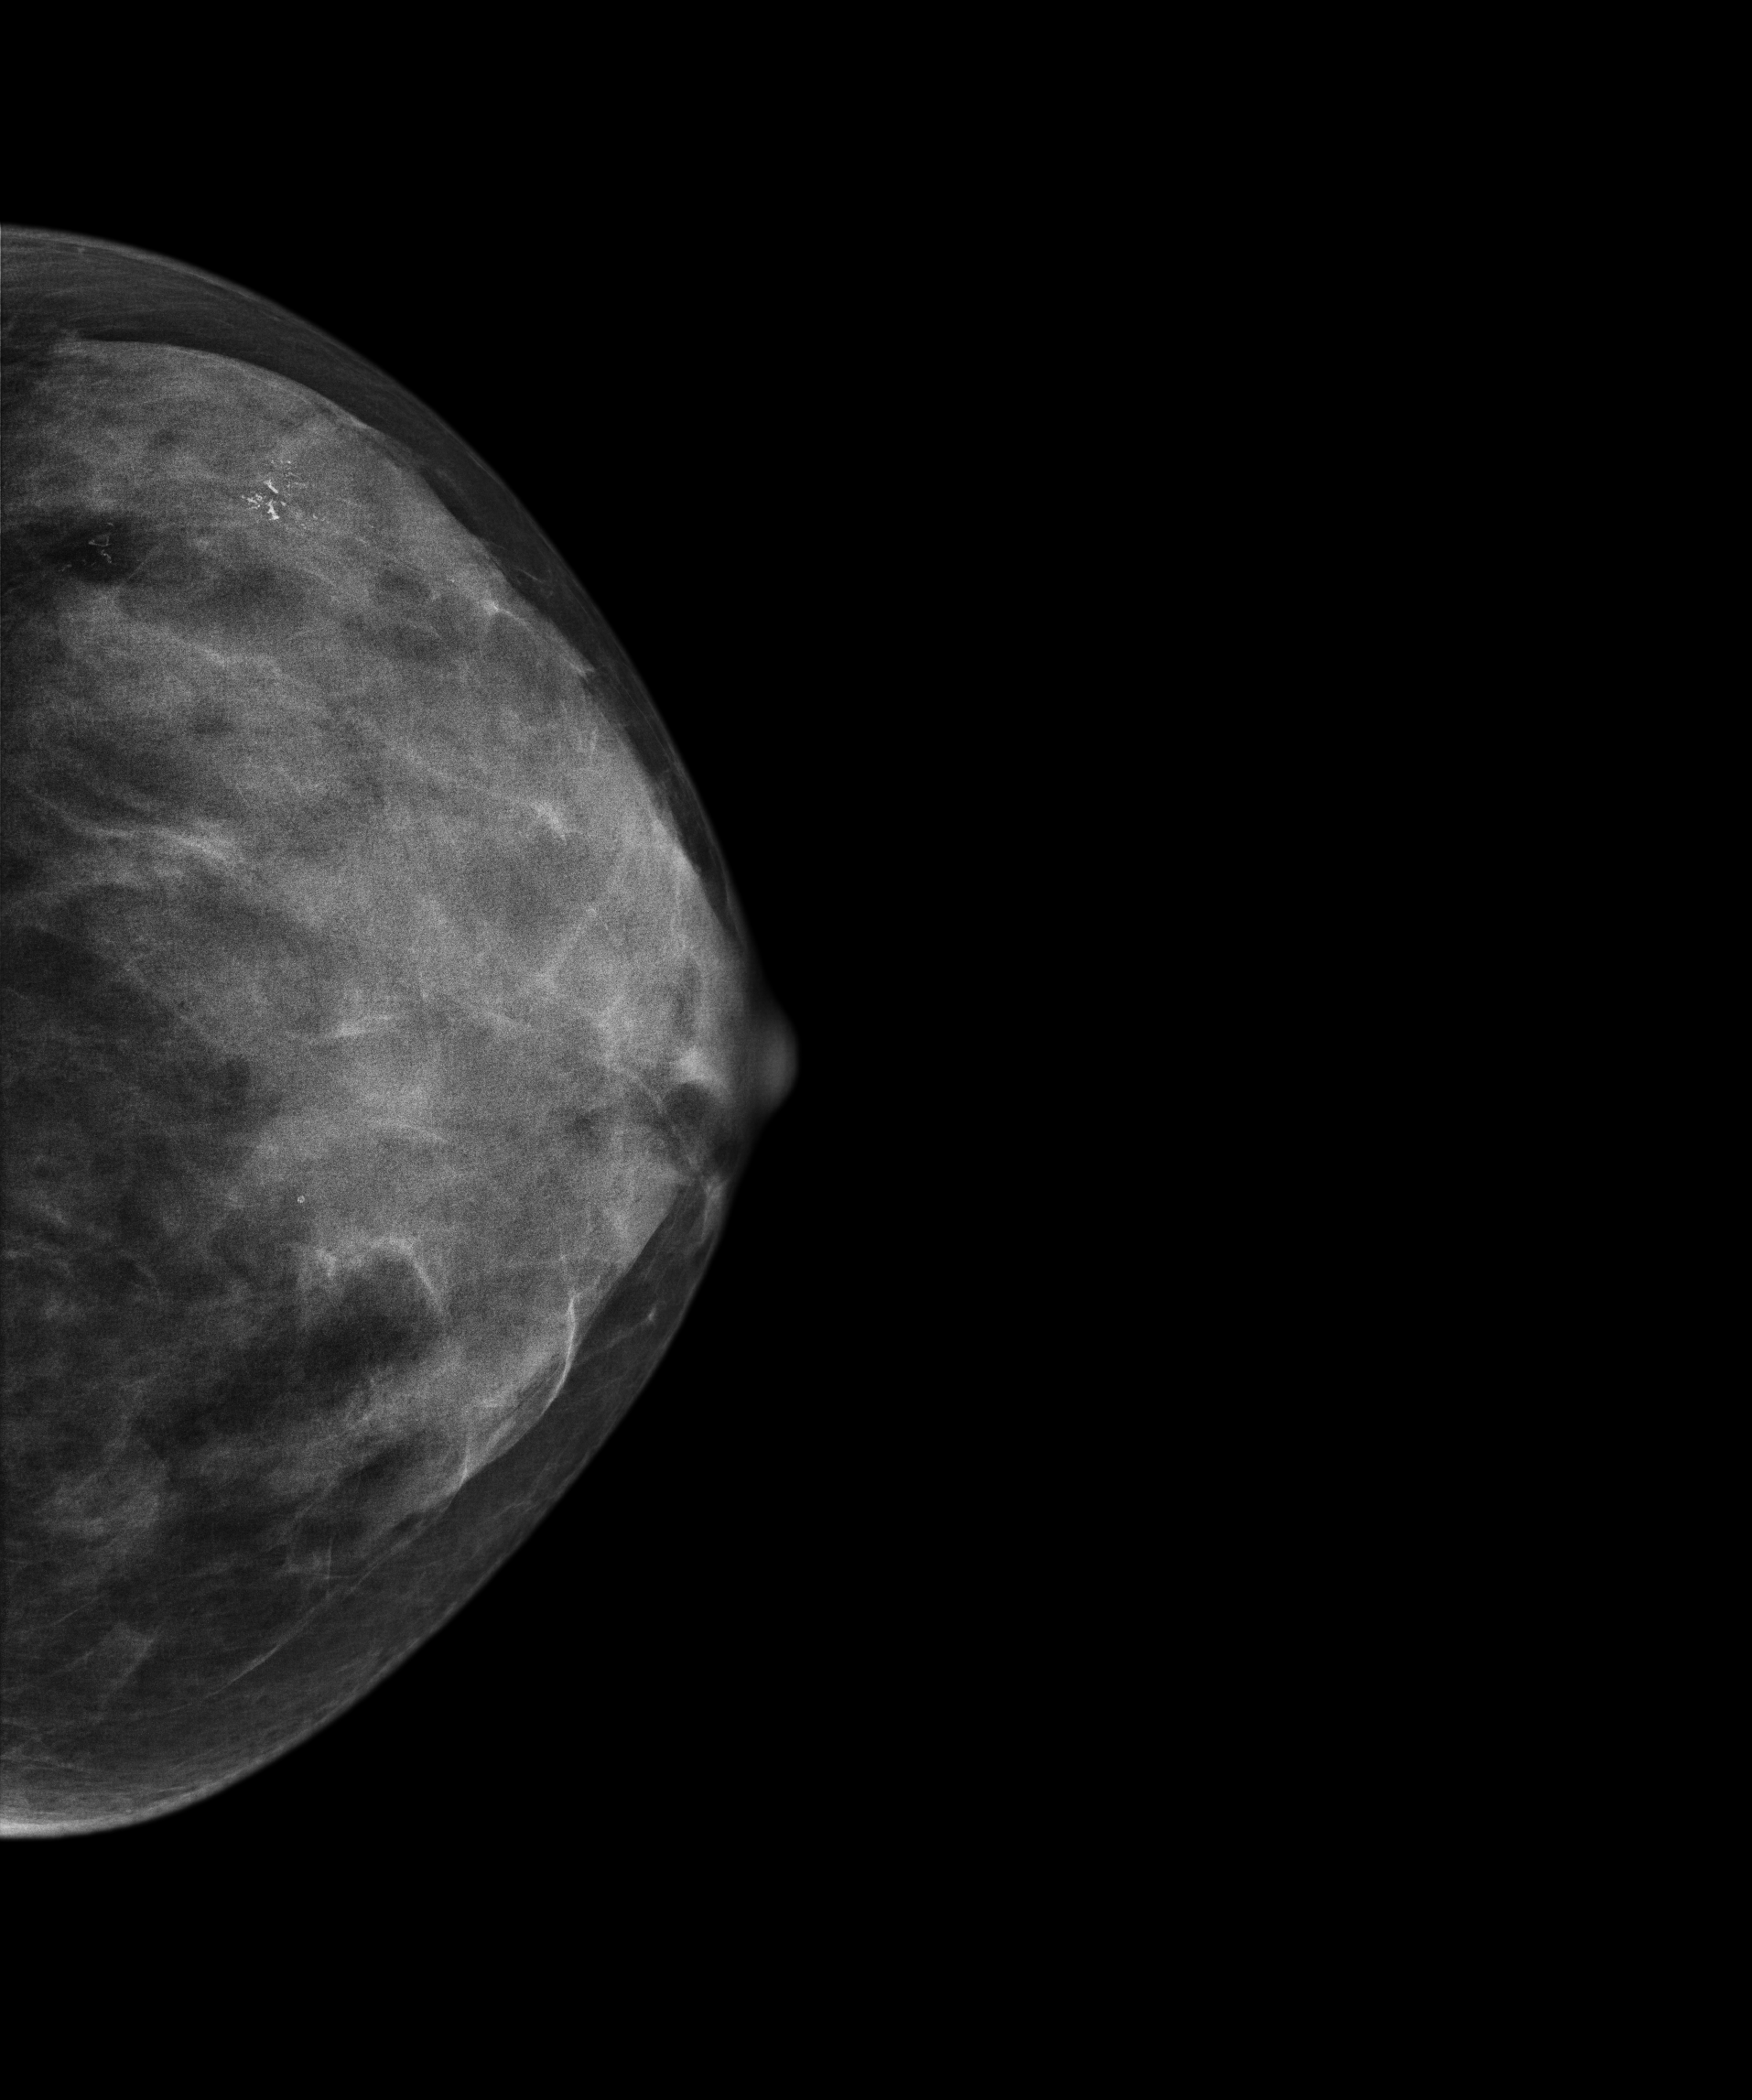
Mammogram, left breast, cranio-caudal view. 45 y/o patient.
This breast has calcifications, pathology-confirmed malignant.